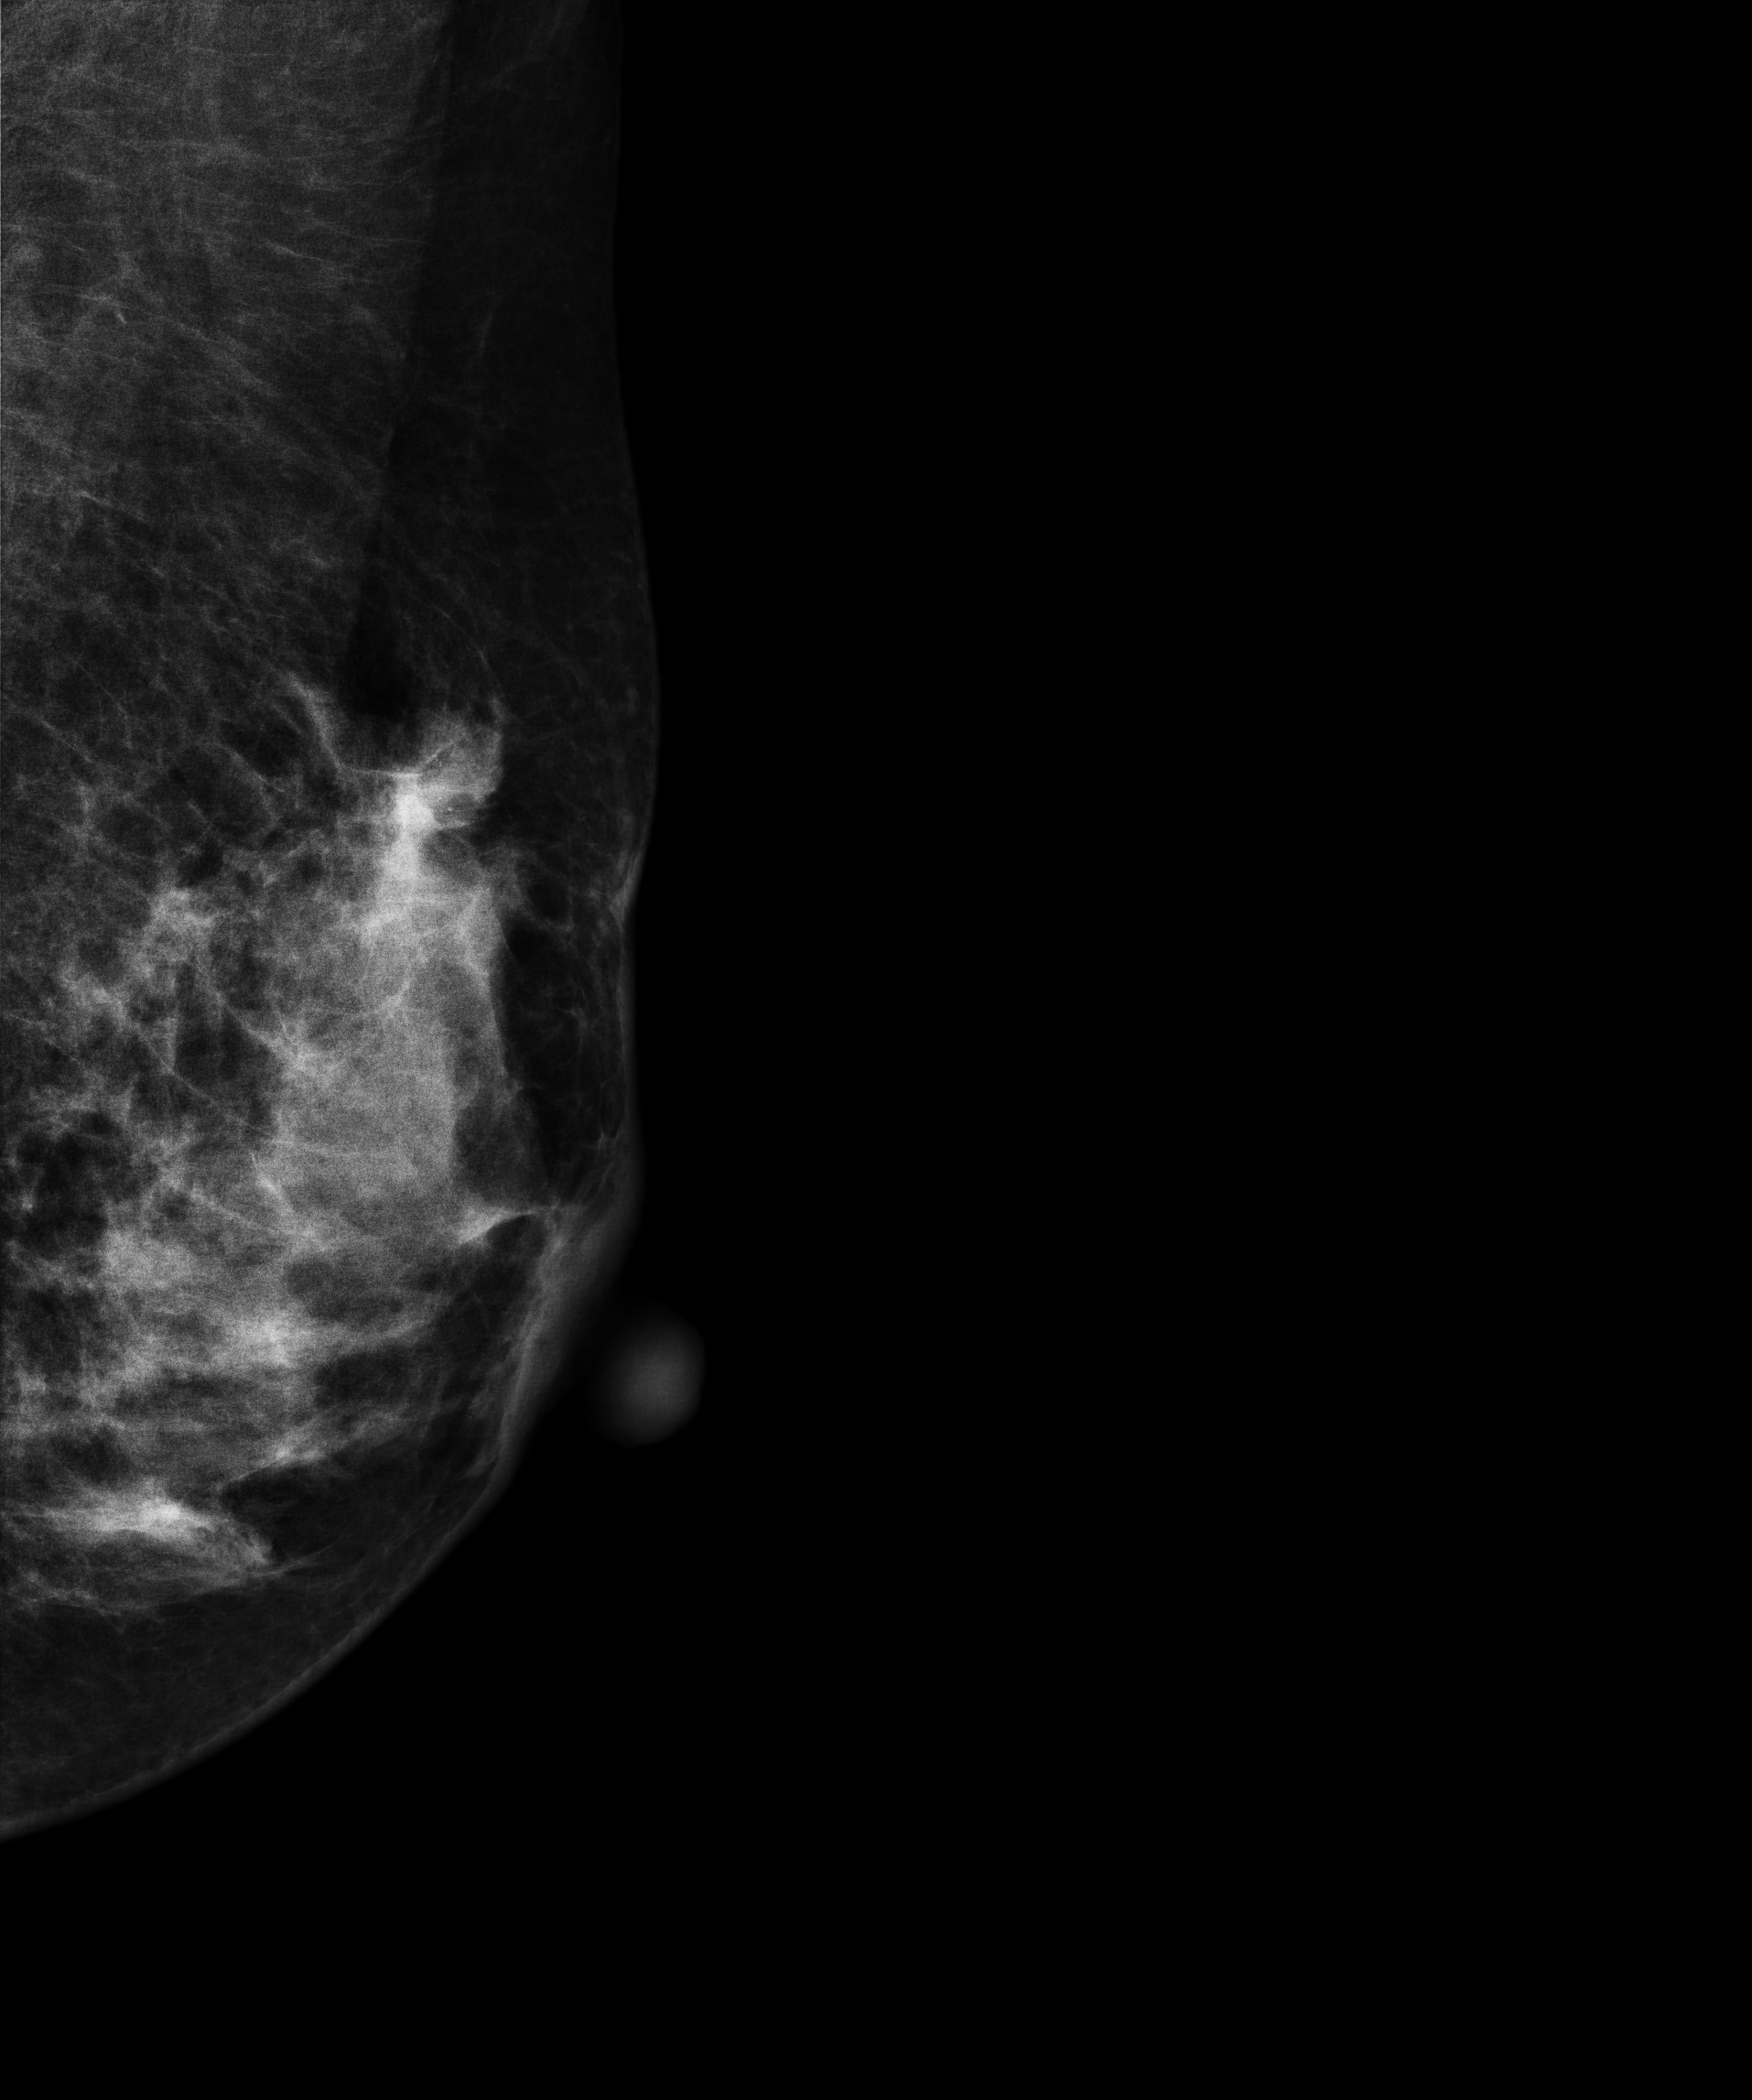
Mammogram, left breast, medio-lateral oblique view. 44-year-old patient.
This breast has a mass and calcifications, biopsy-proven malignant.